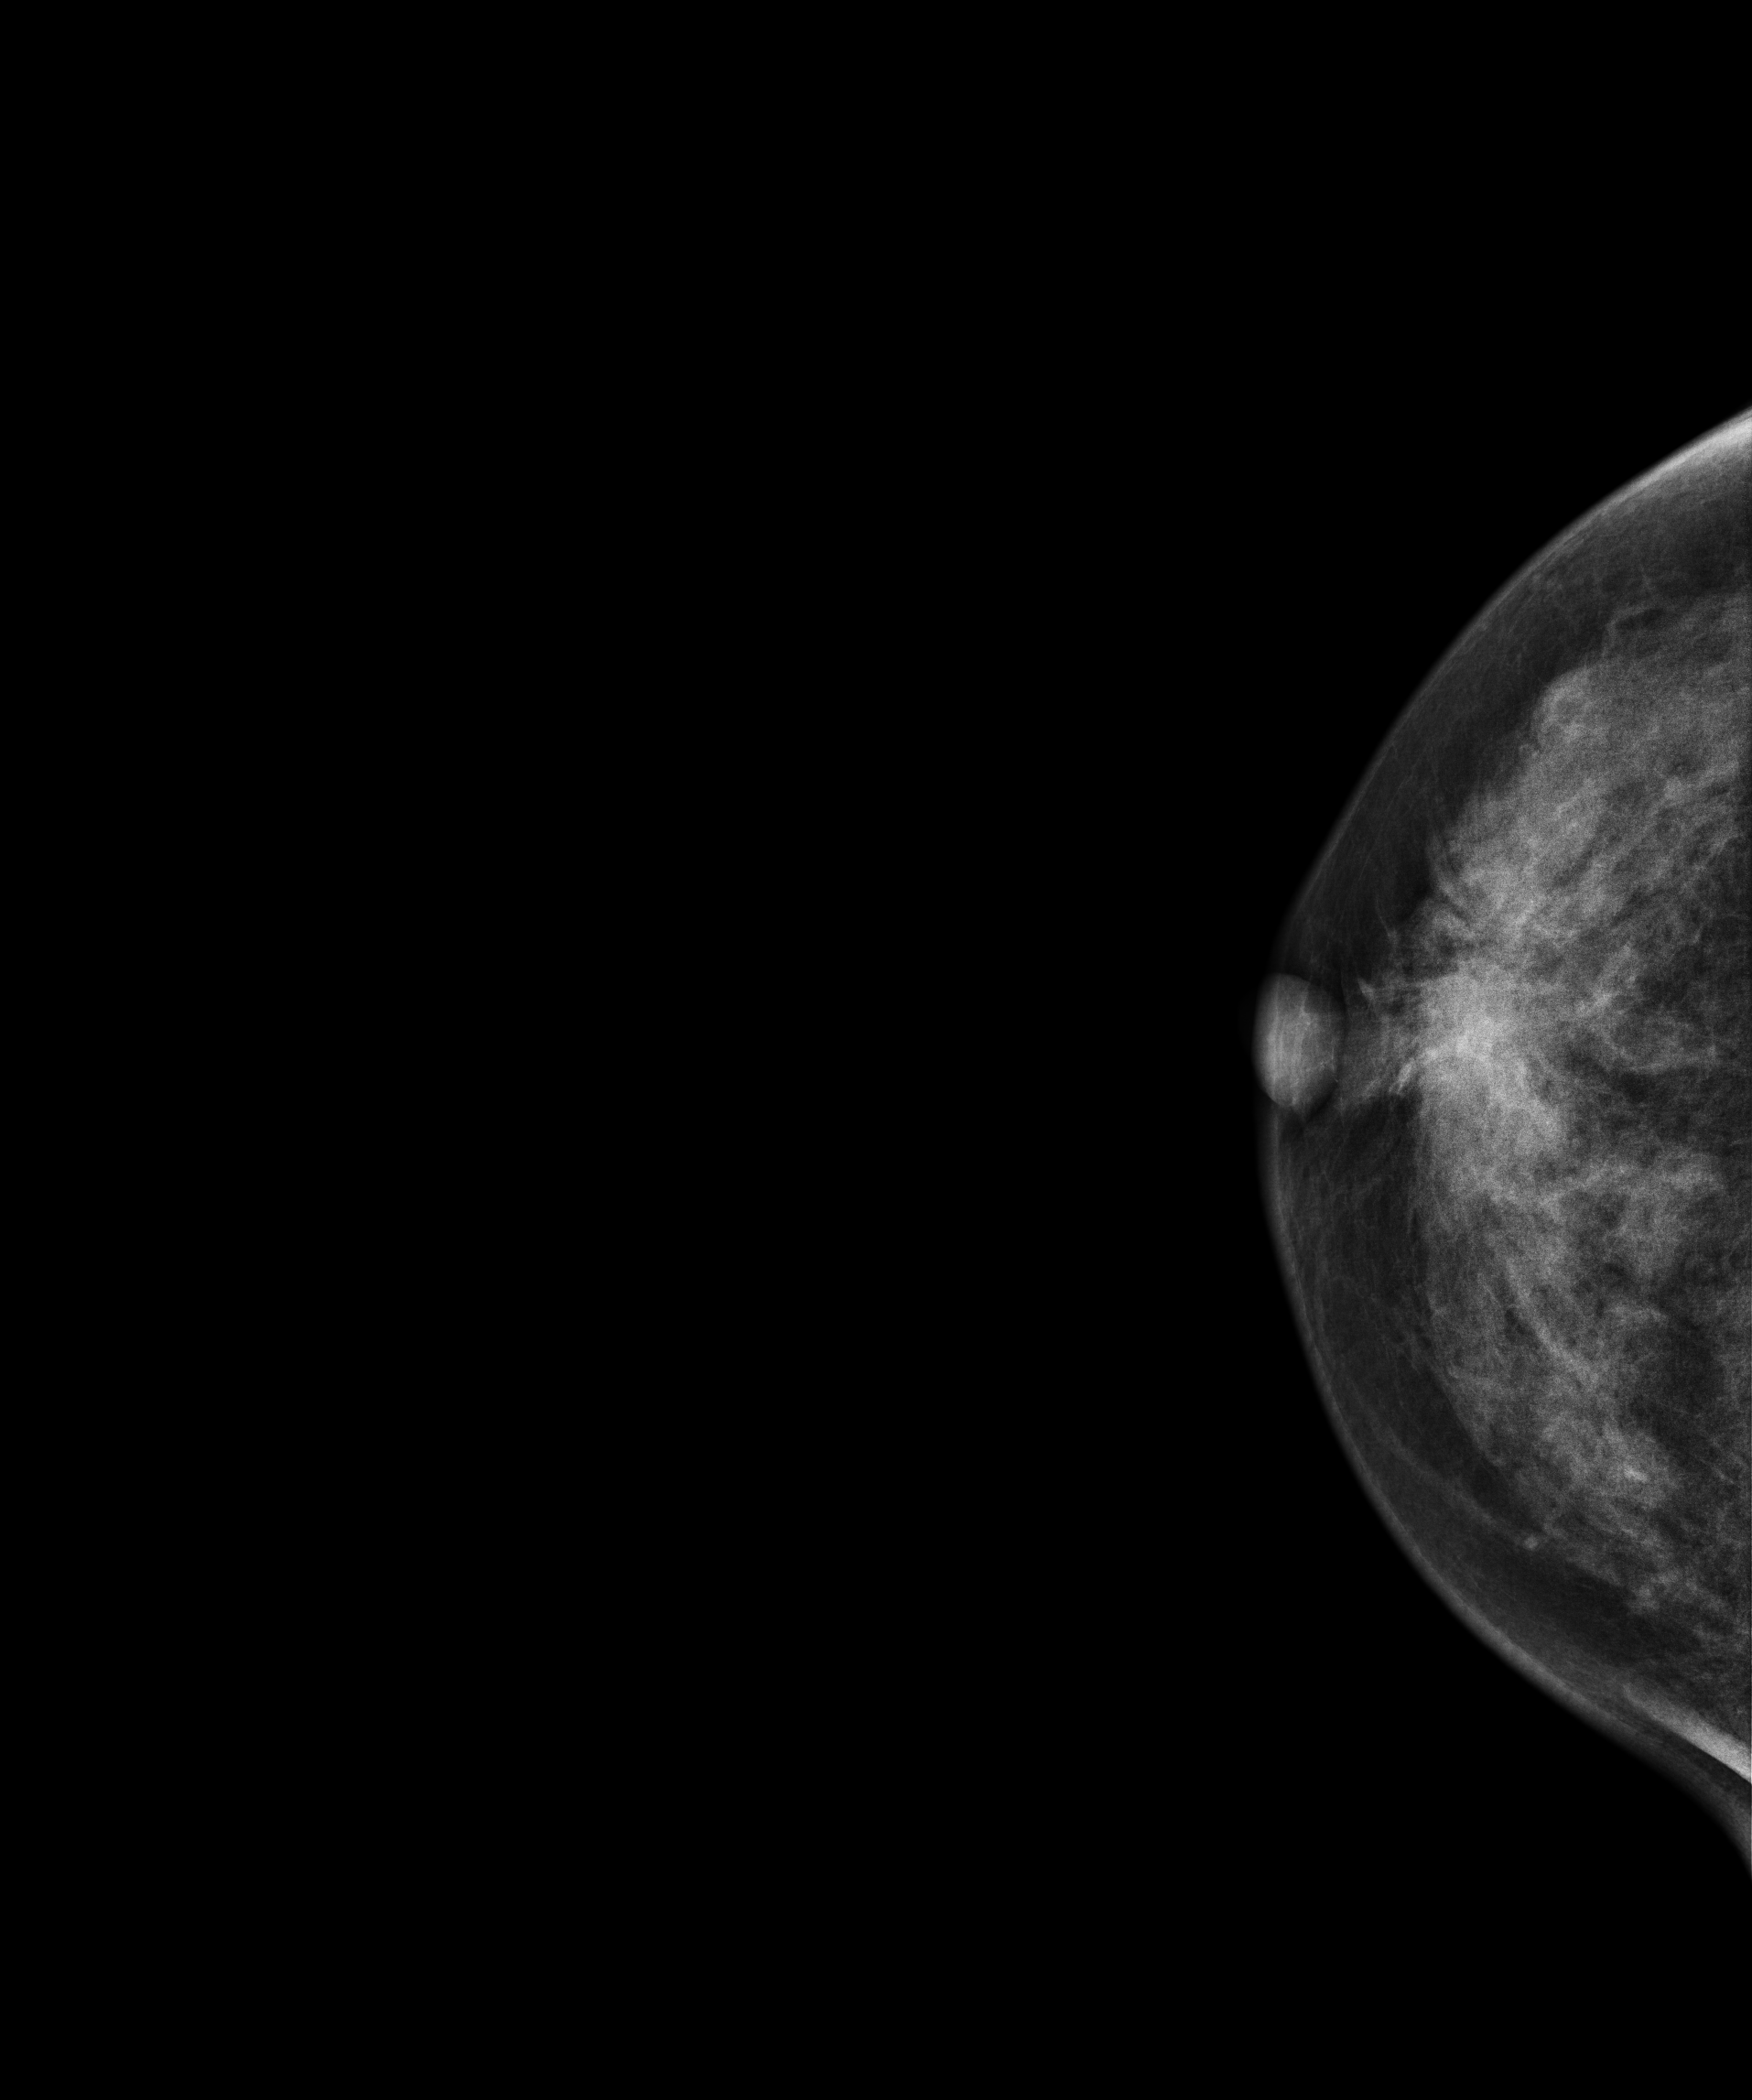
Mammogram — right cranio-caudal. 46-year-old patient.
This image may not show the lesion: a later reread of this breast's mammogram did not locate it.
This breast has a mass, histologically confirmed malignant.